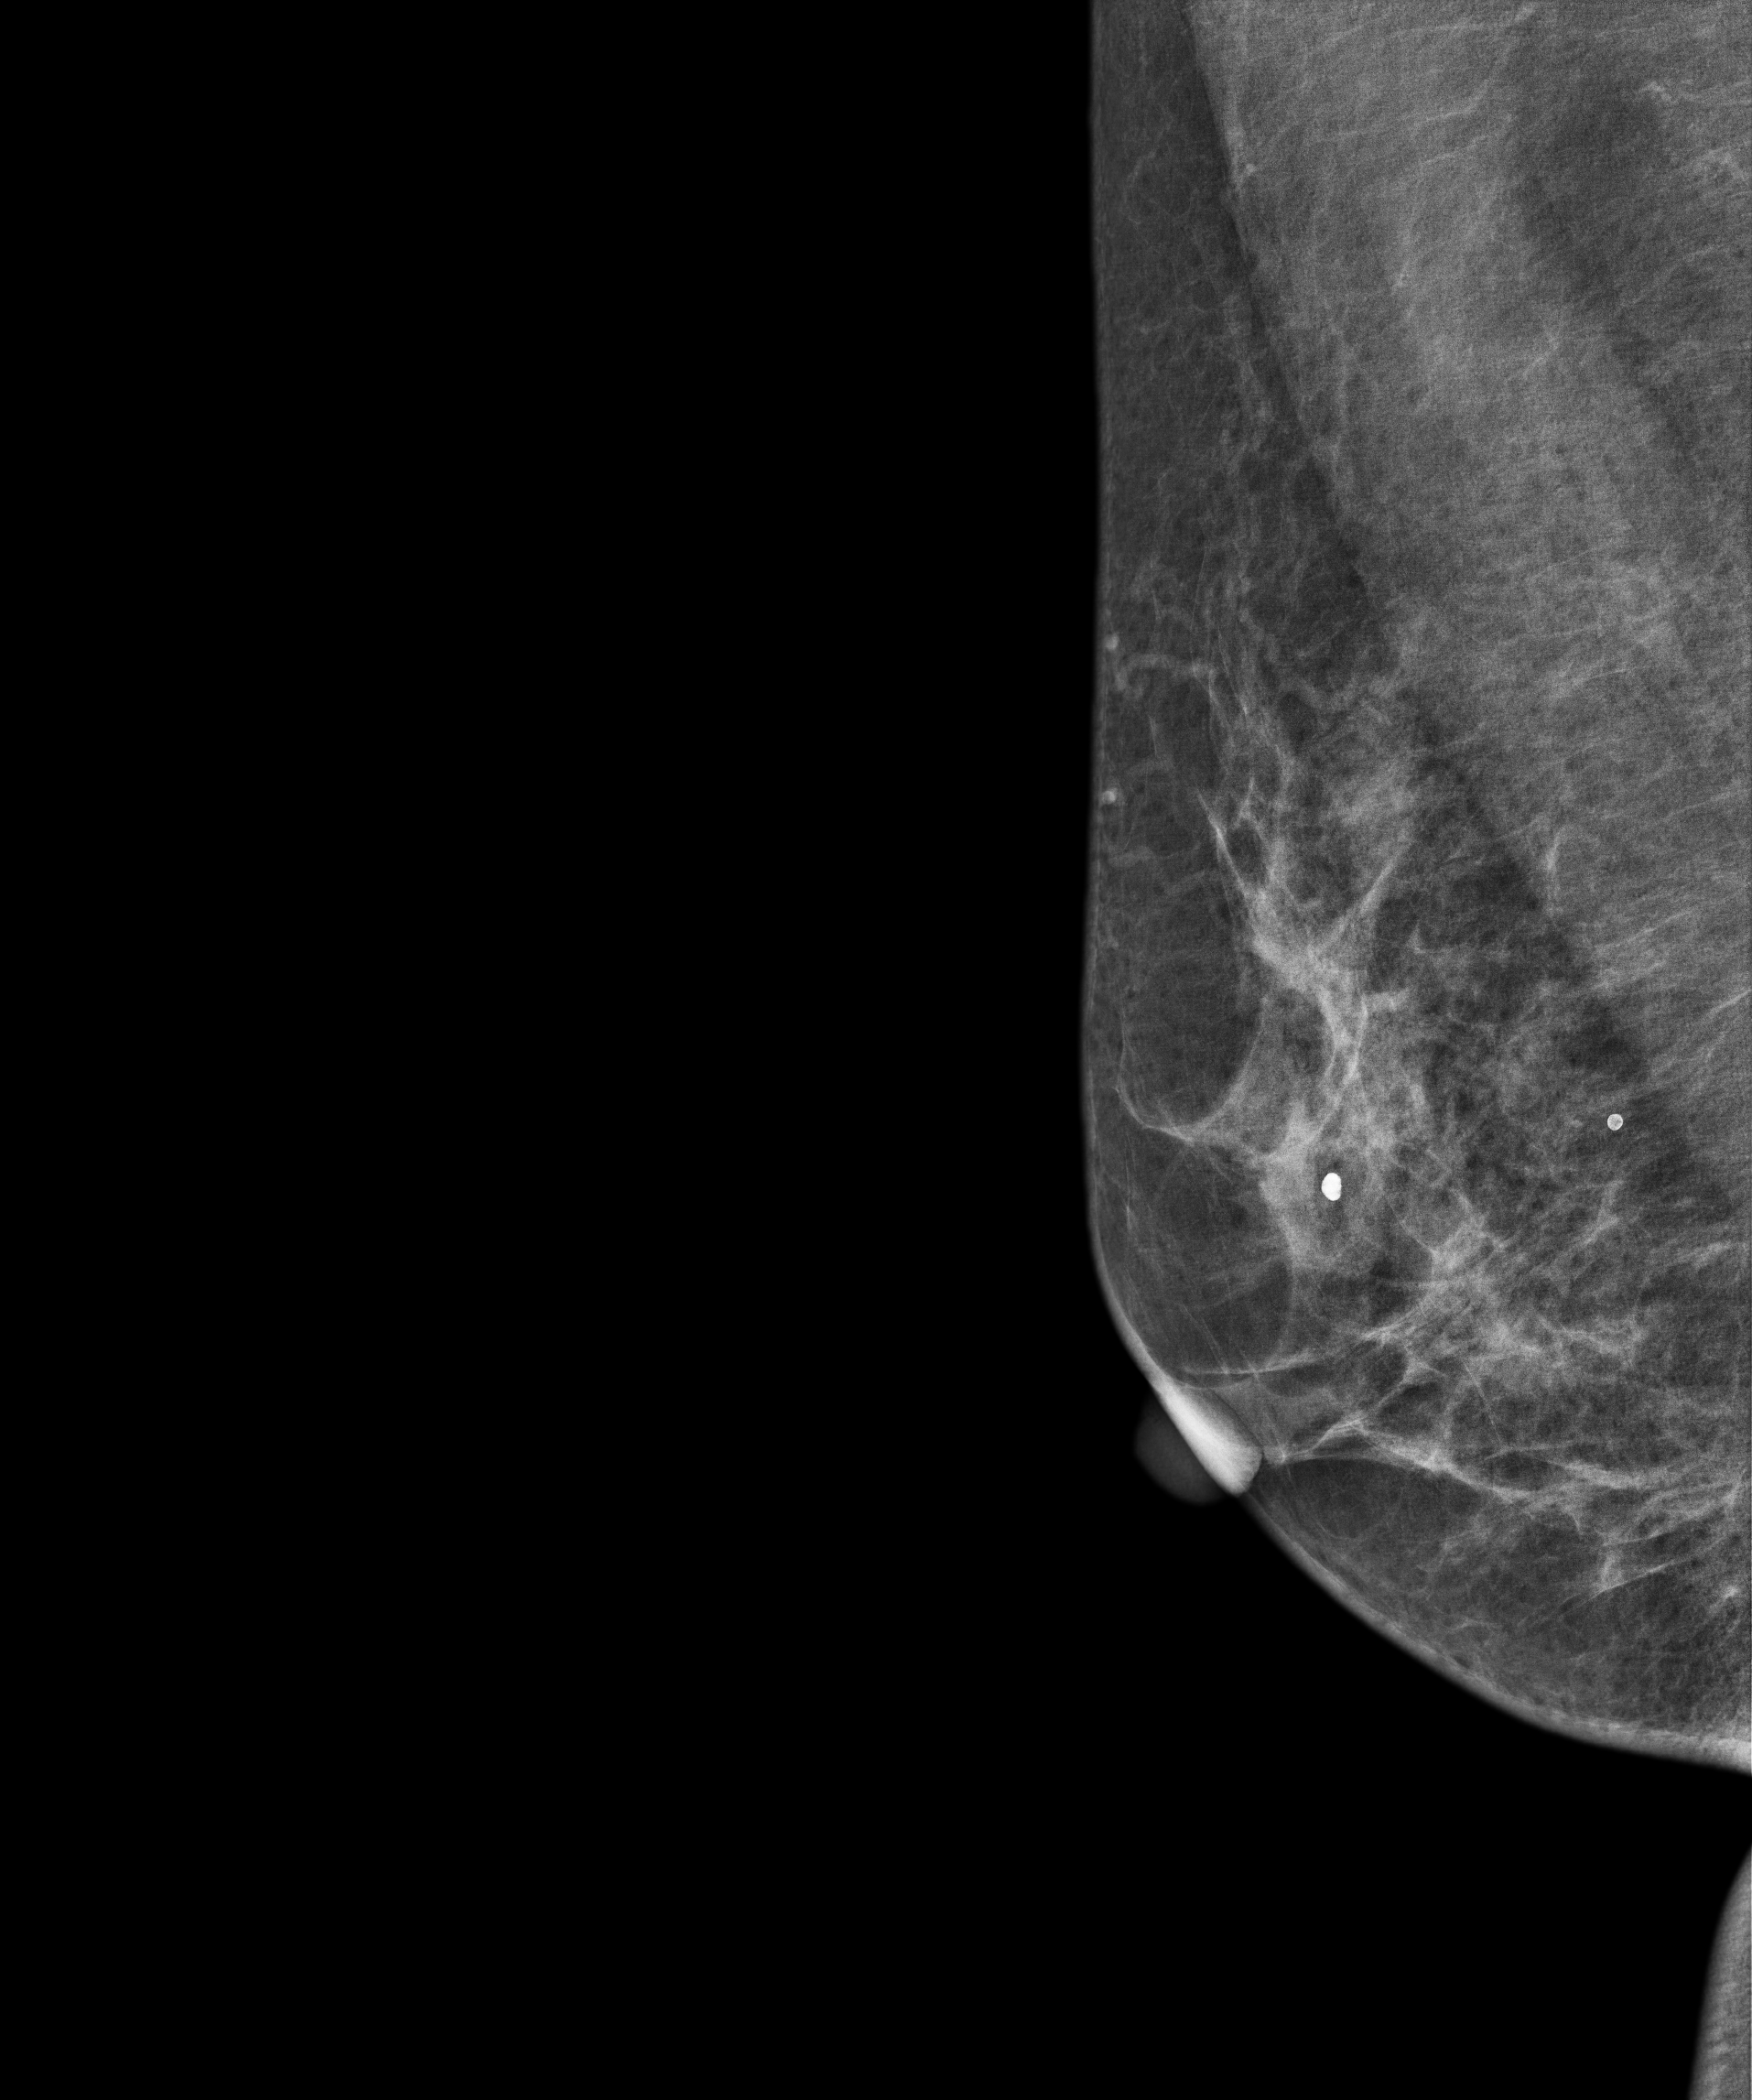
Digital mammography. Right breast, medio-lateral oblique projection. 54 y/o patient.
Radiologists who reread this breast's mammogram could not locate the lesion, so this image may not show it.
This breast has a mass, histologically confirmed benign.